Digital mammography. Left breast, cranio-caudal projection. 44 y/o patient.
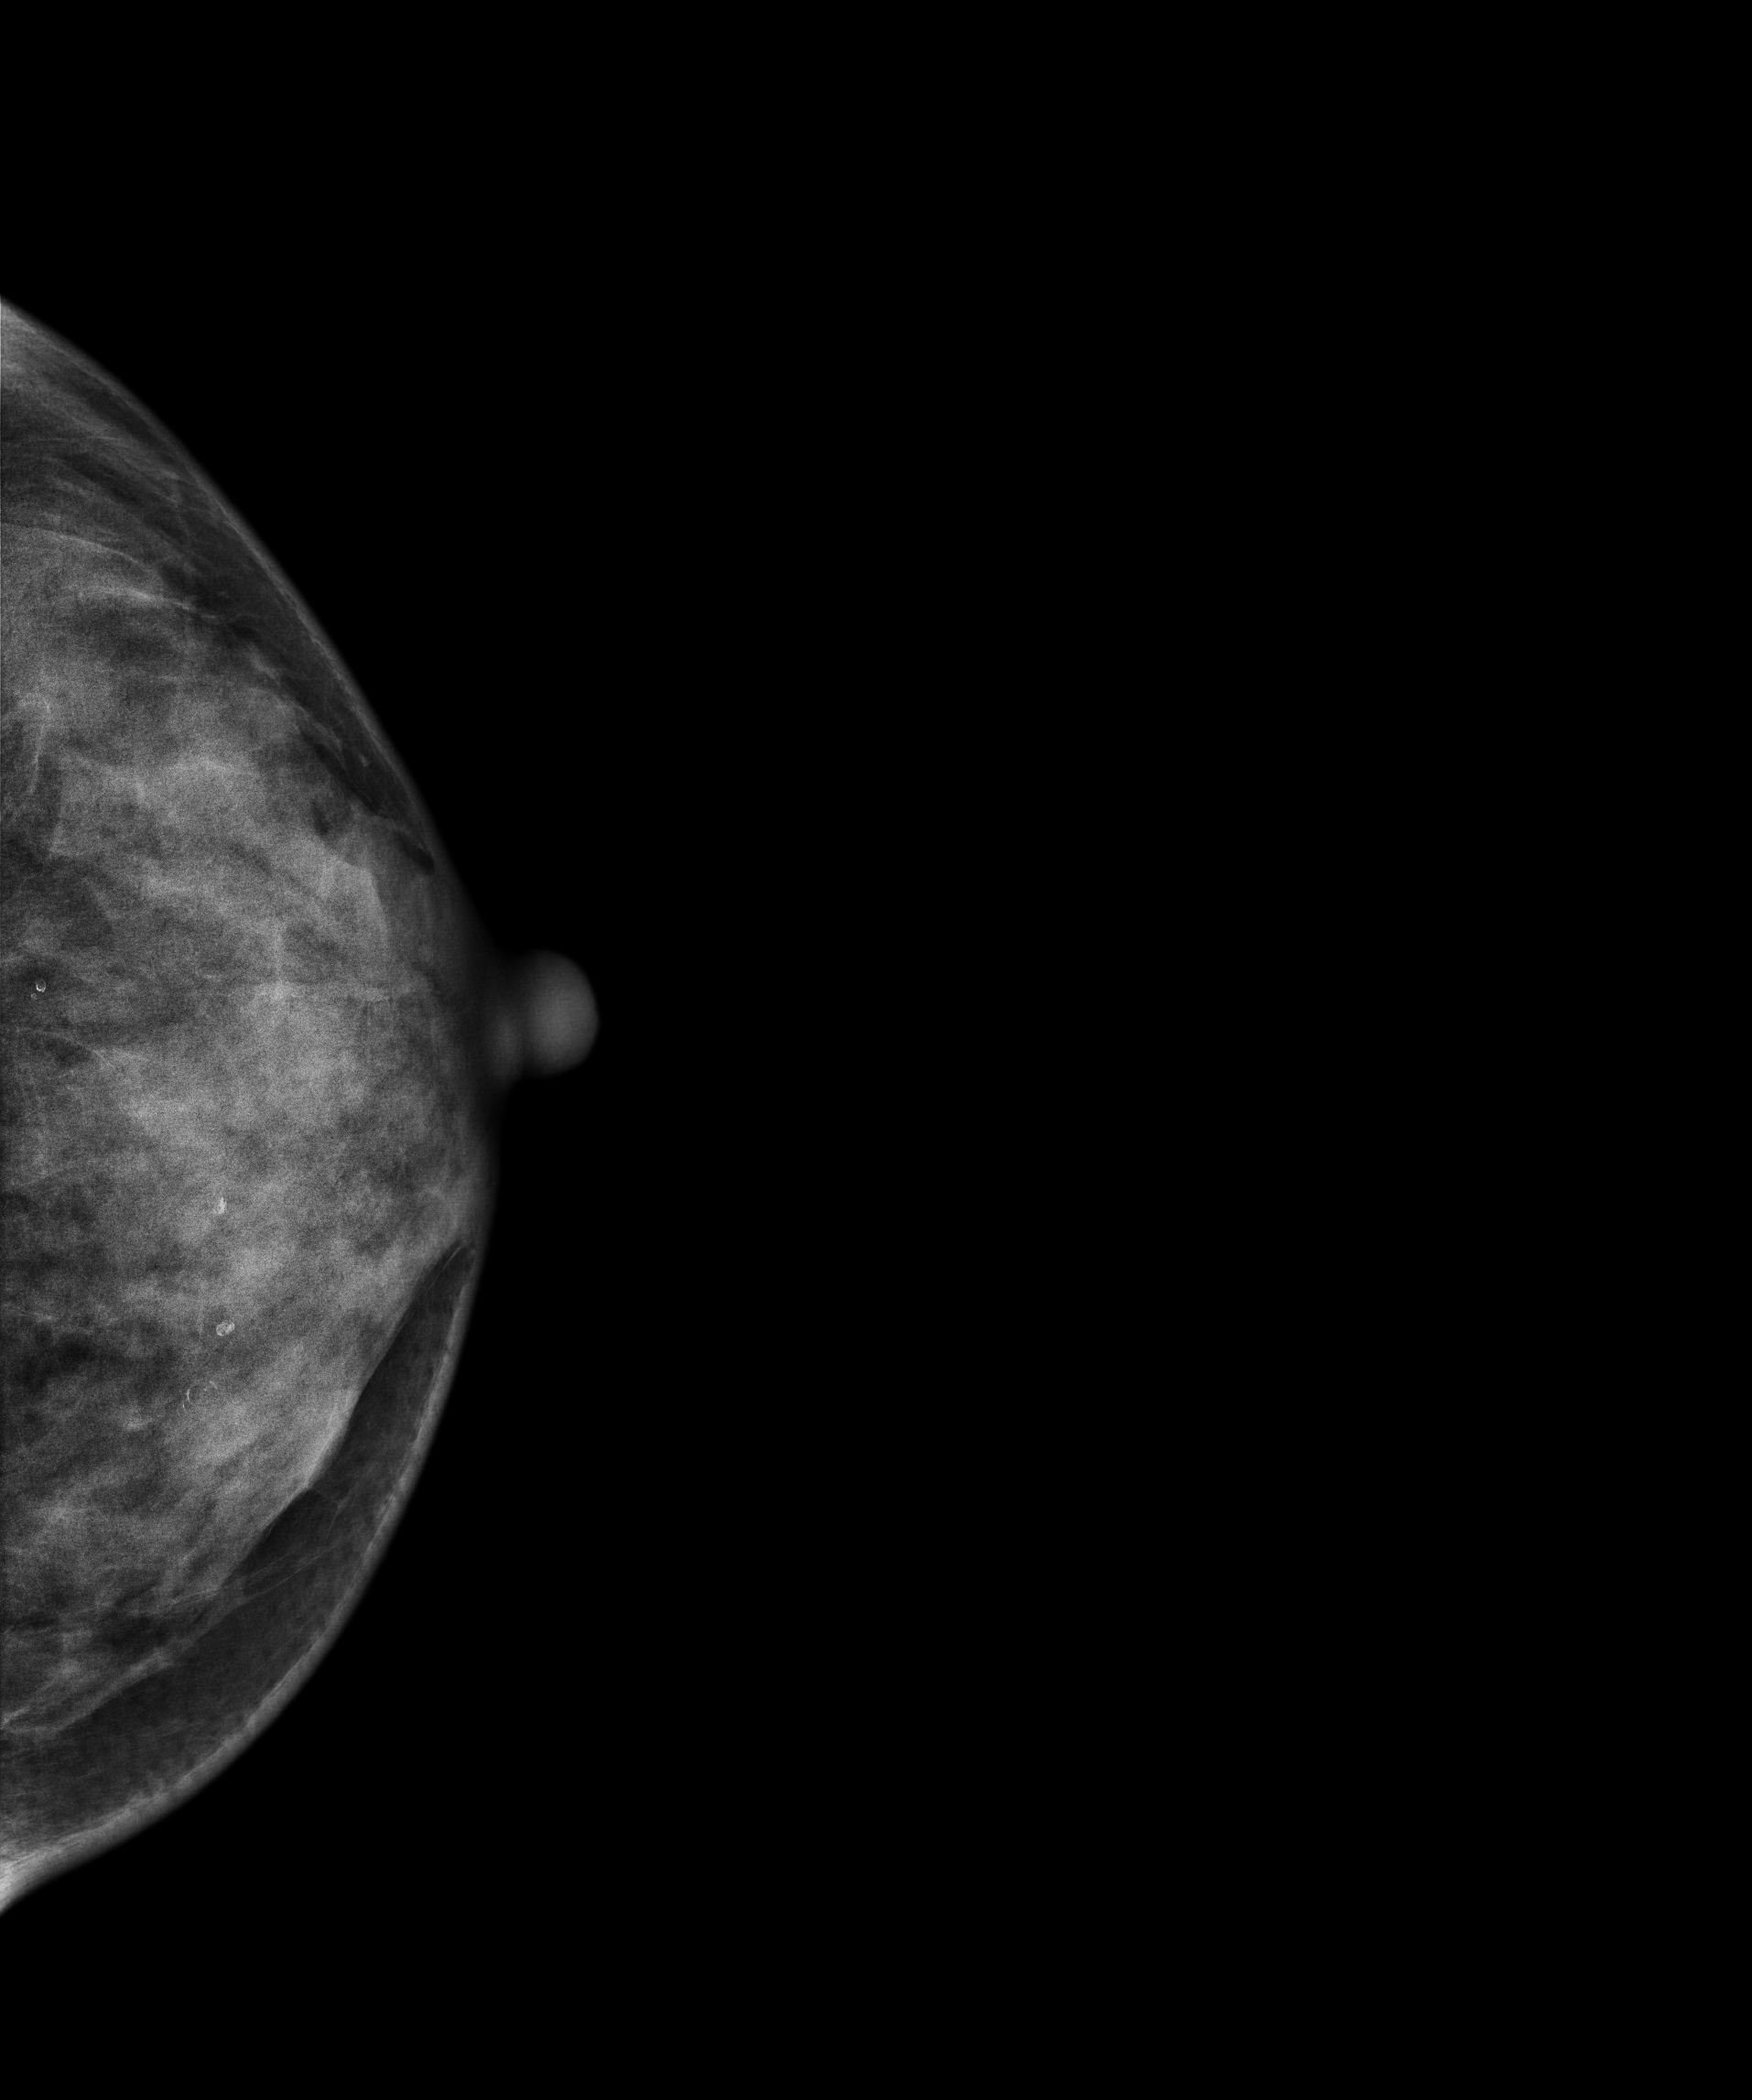
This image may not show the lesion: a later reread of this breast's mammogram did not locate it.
This breast has a mass, biopsy-proven malignant. Molecular subtype: luminal B.